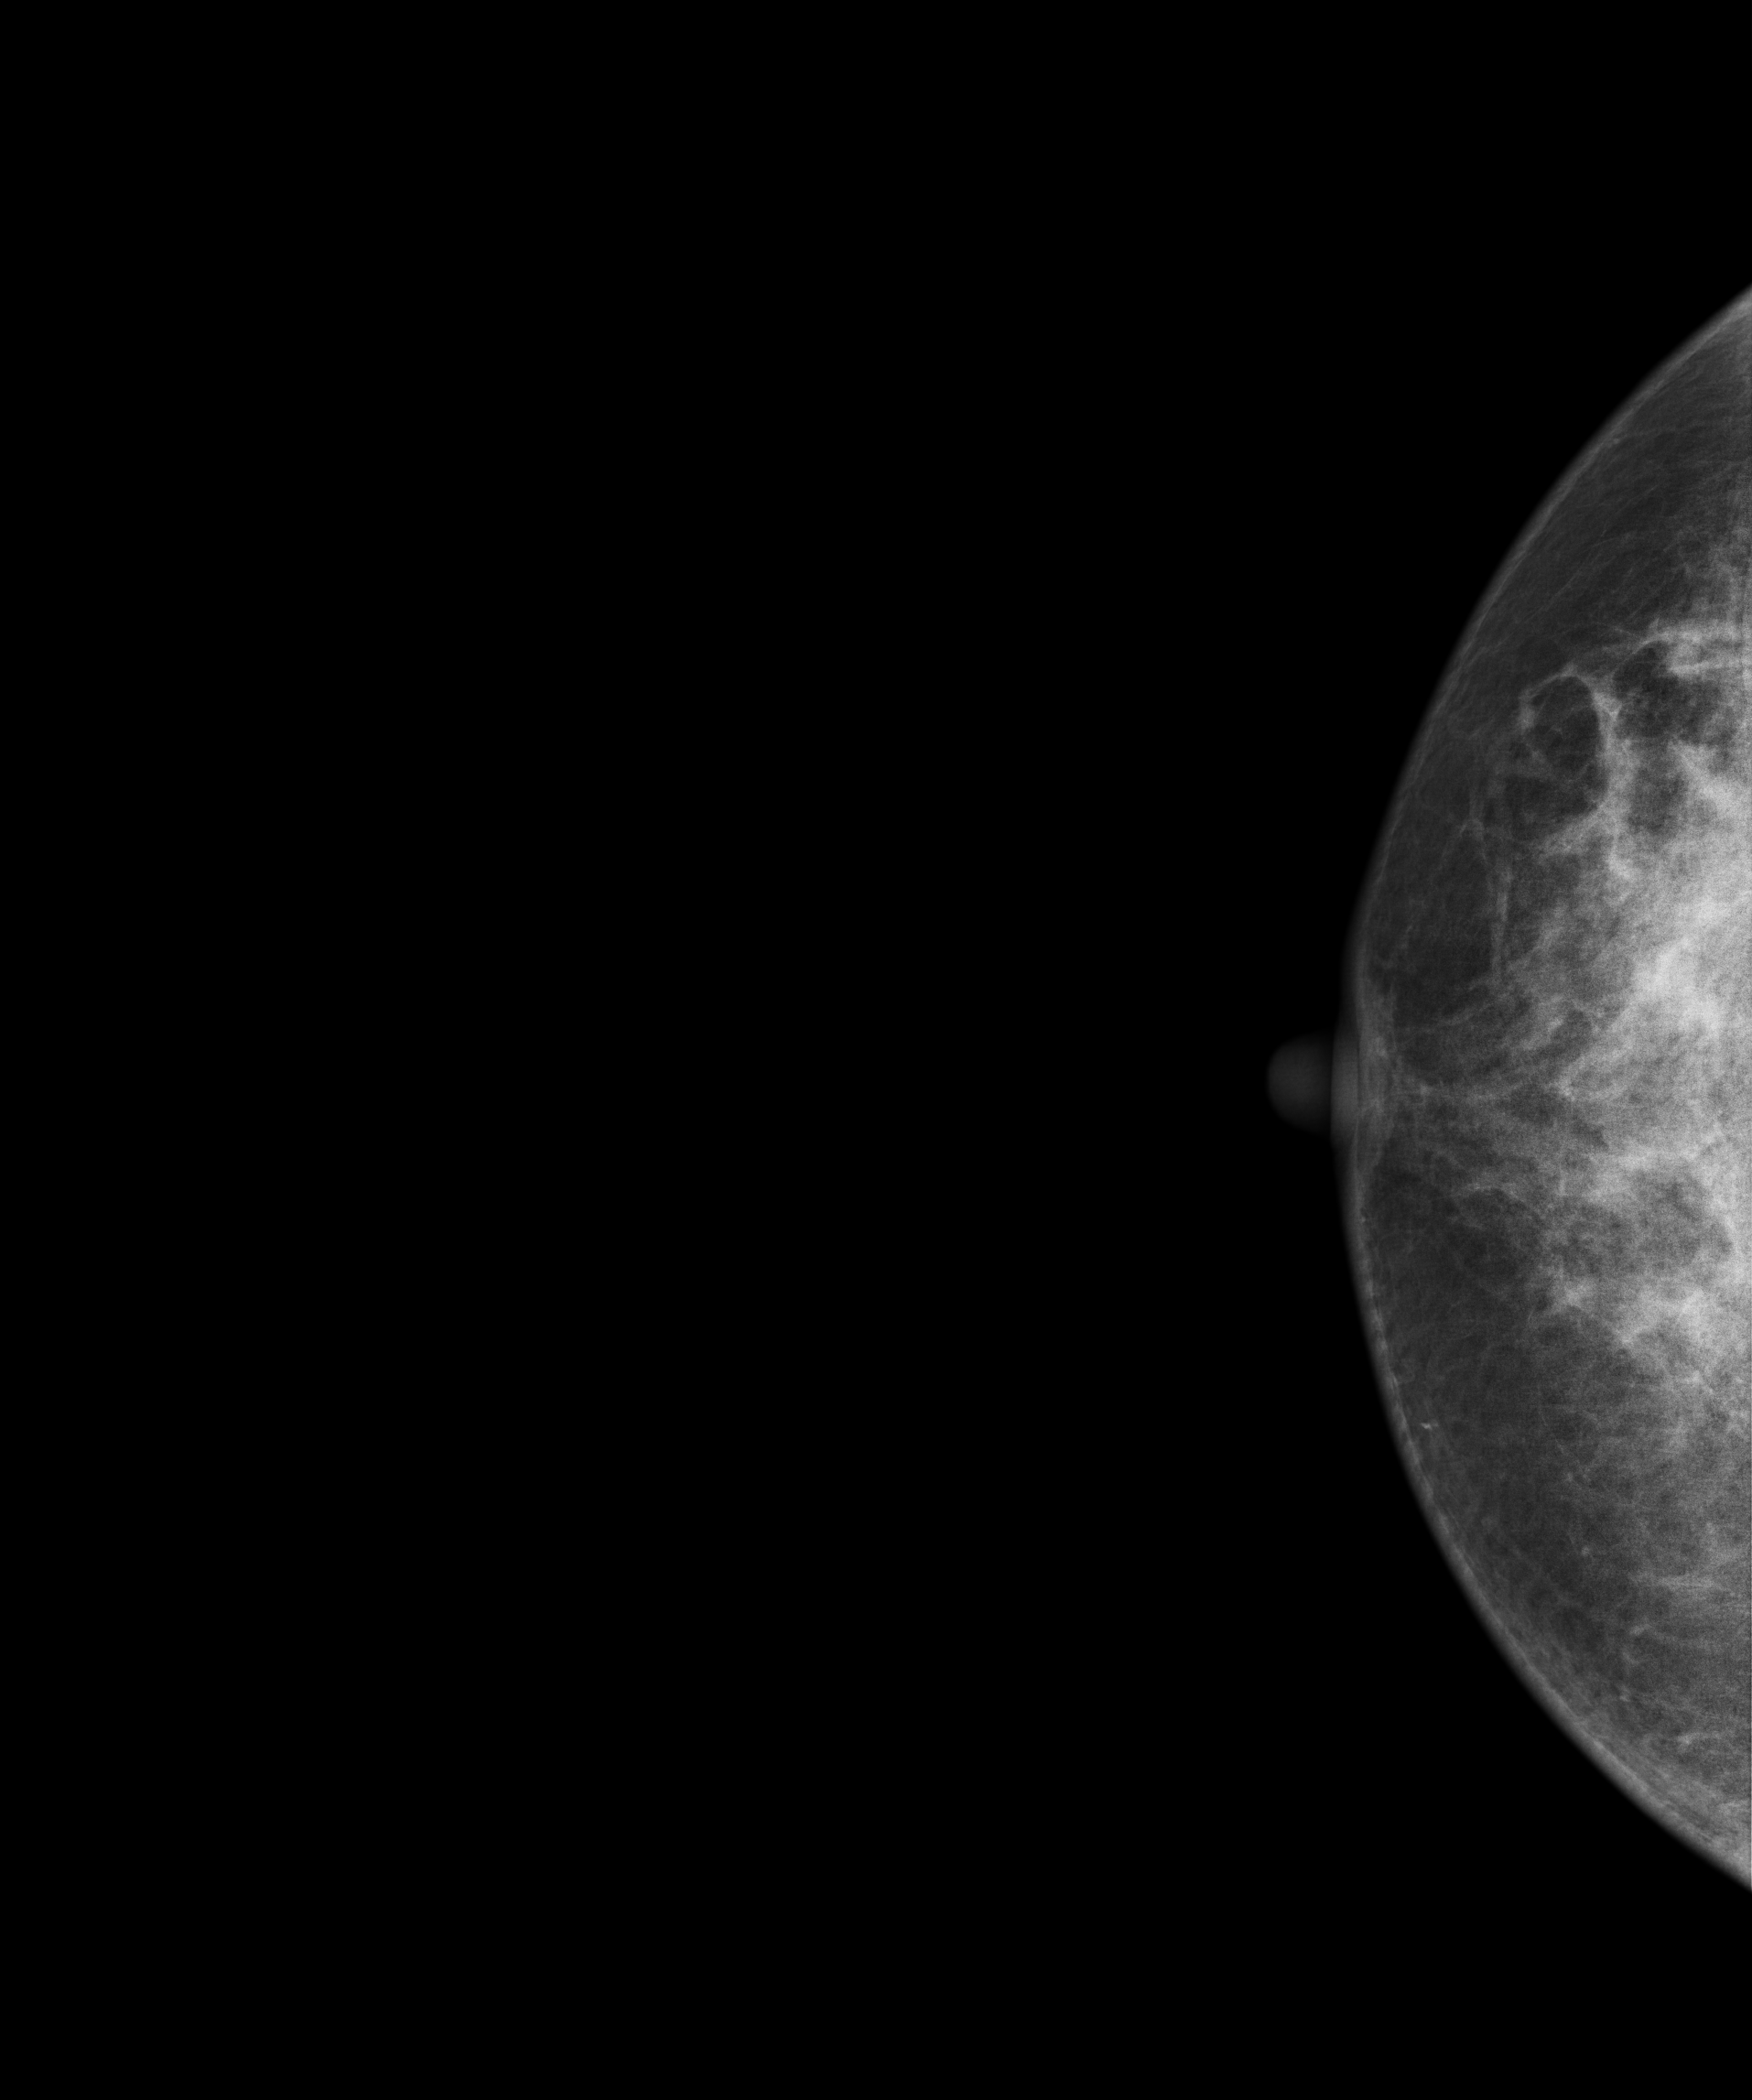
Mammogram, right breast, CC view. 43-year-old patient.
Contralateral breast — no documented abnormality on this side.